CC mammogram of the right breast. 59 y/o patient.
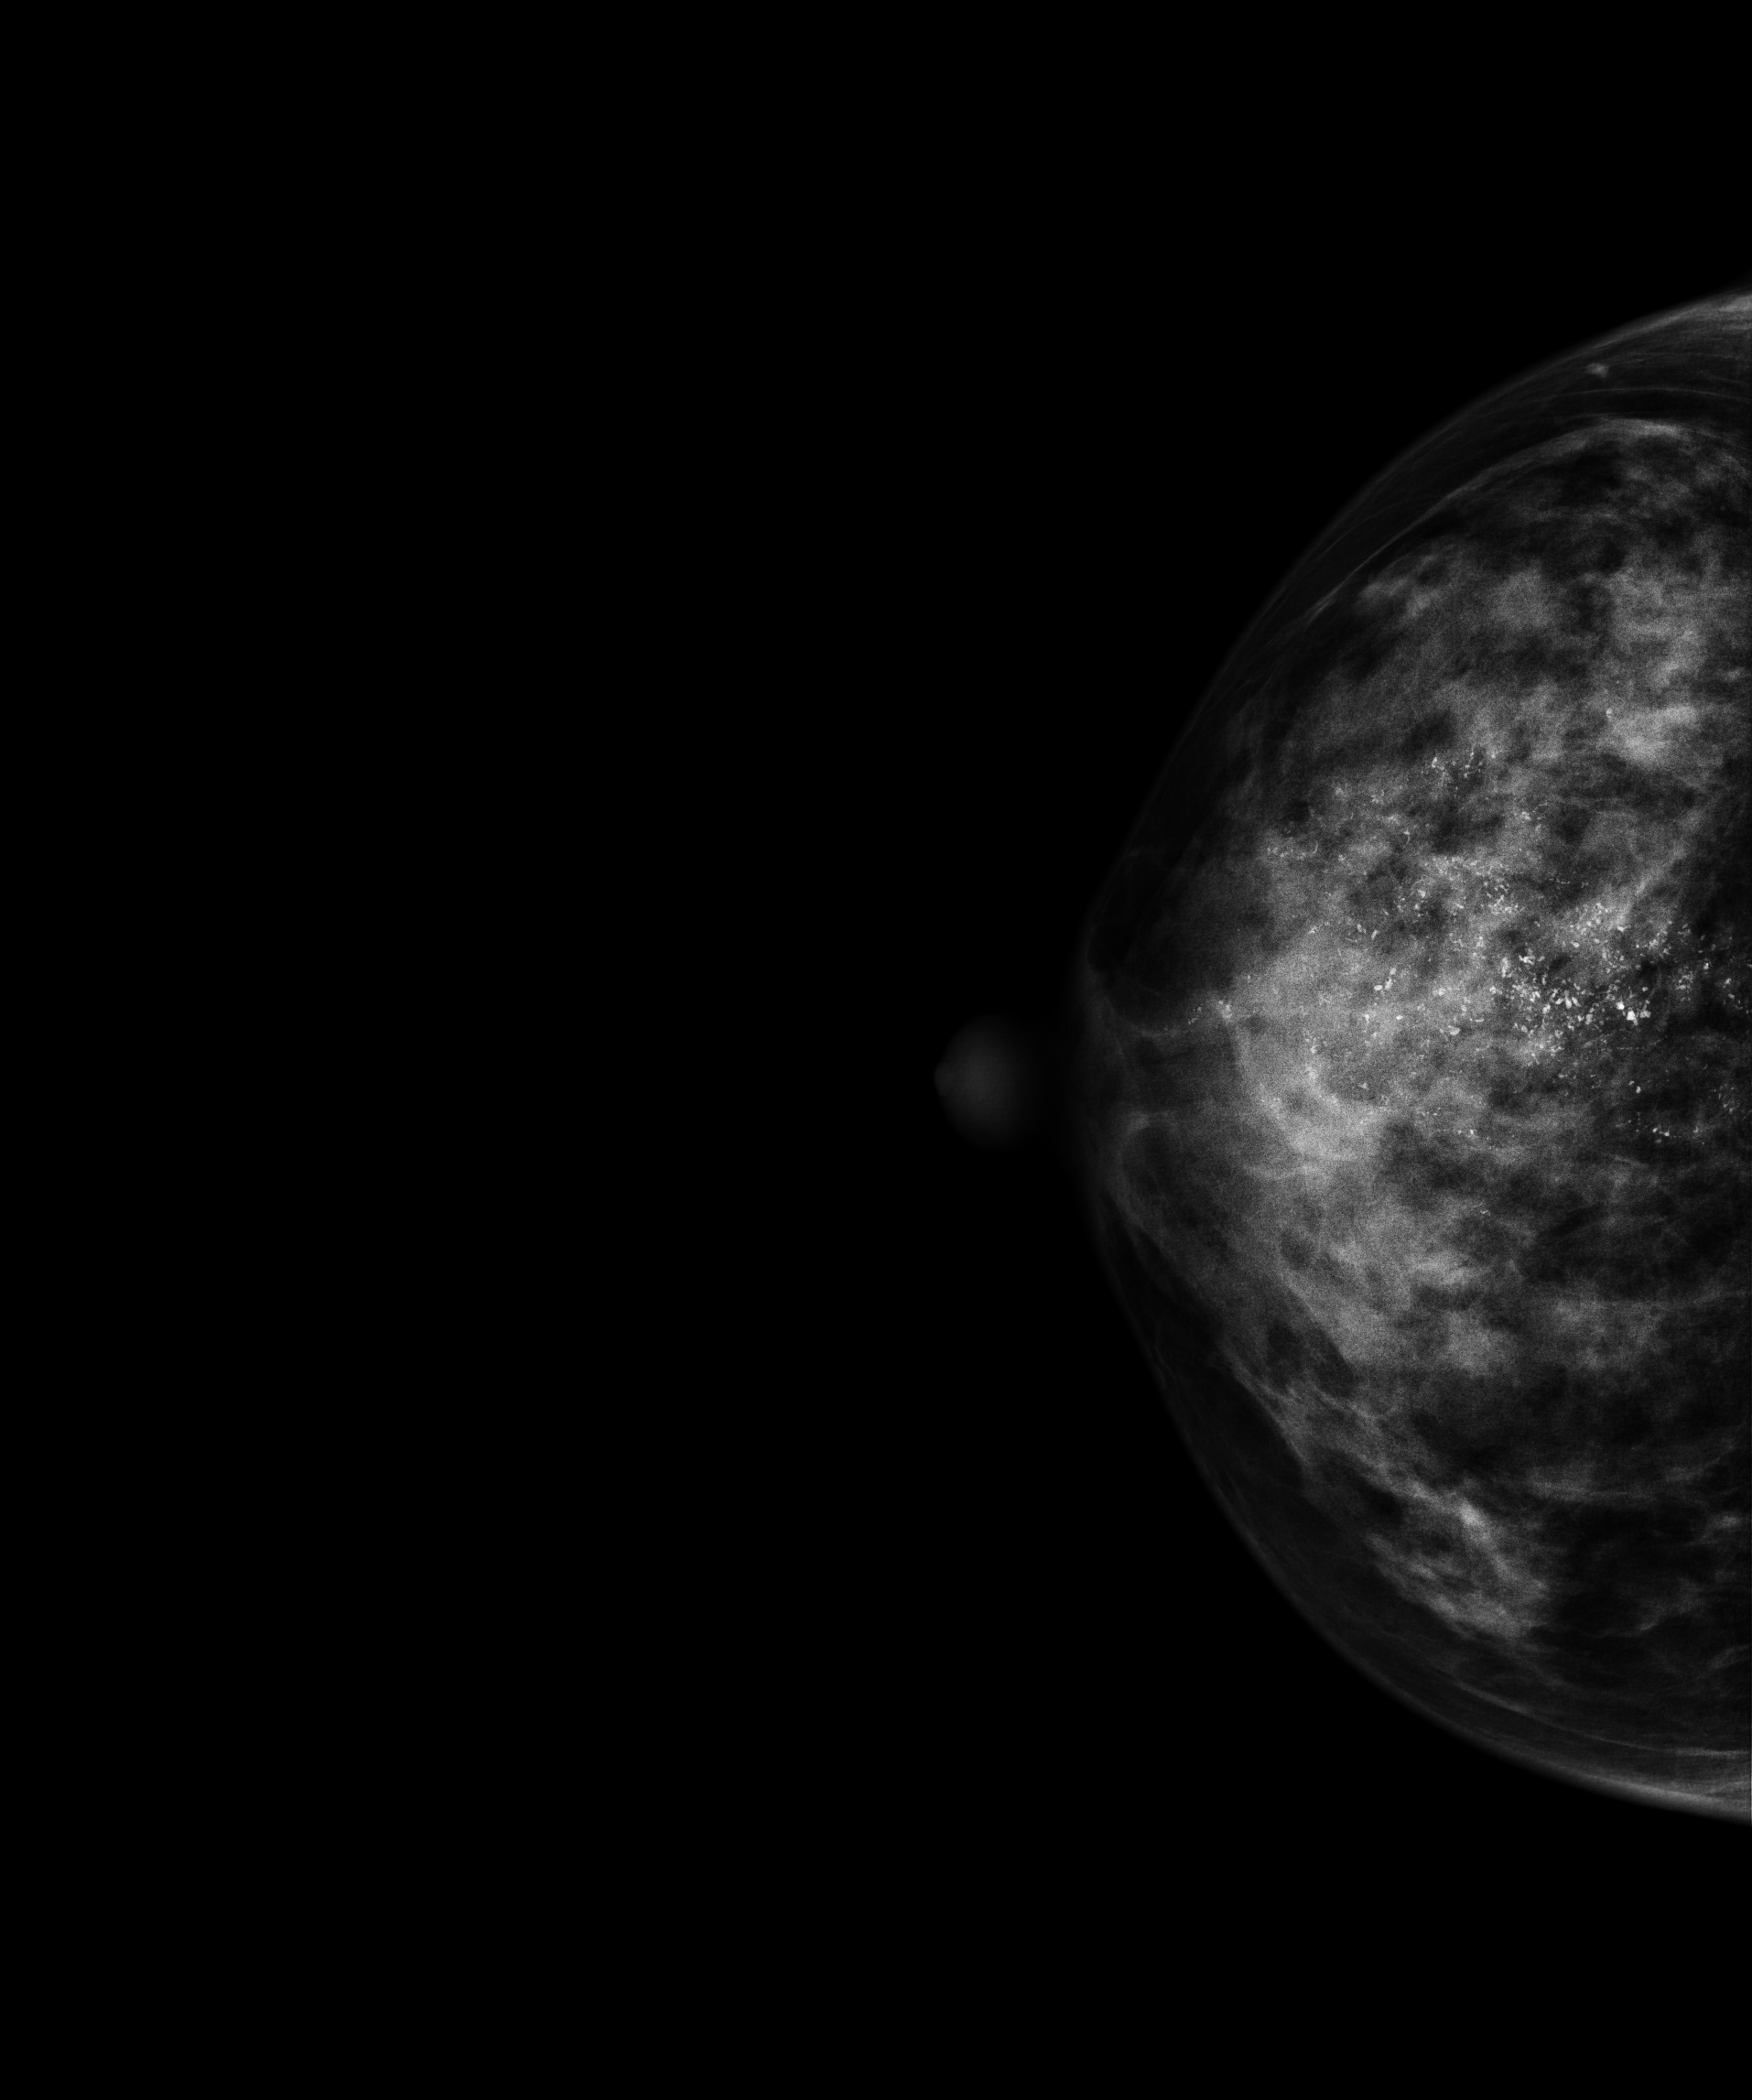
This breast has calcifications, biopsy-confirmed malignant.